Mammogram, left breast, medio-lateral oblique view. 60-year-old patient.
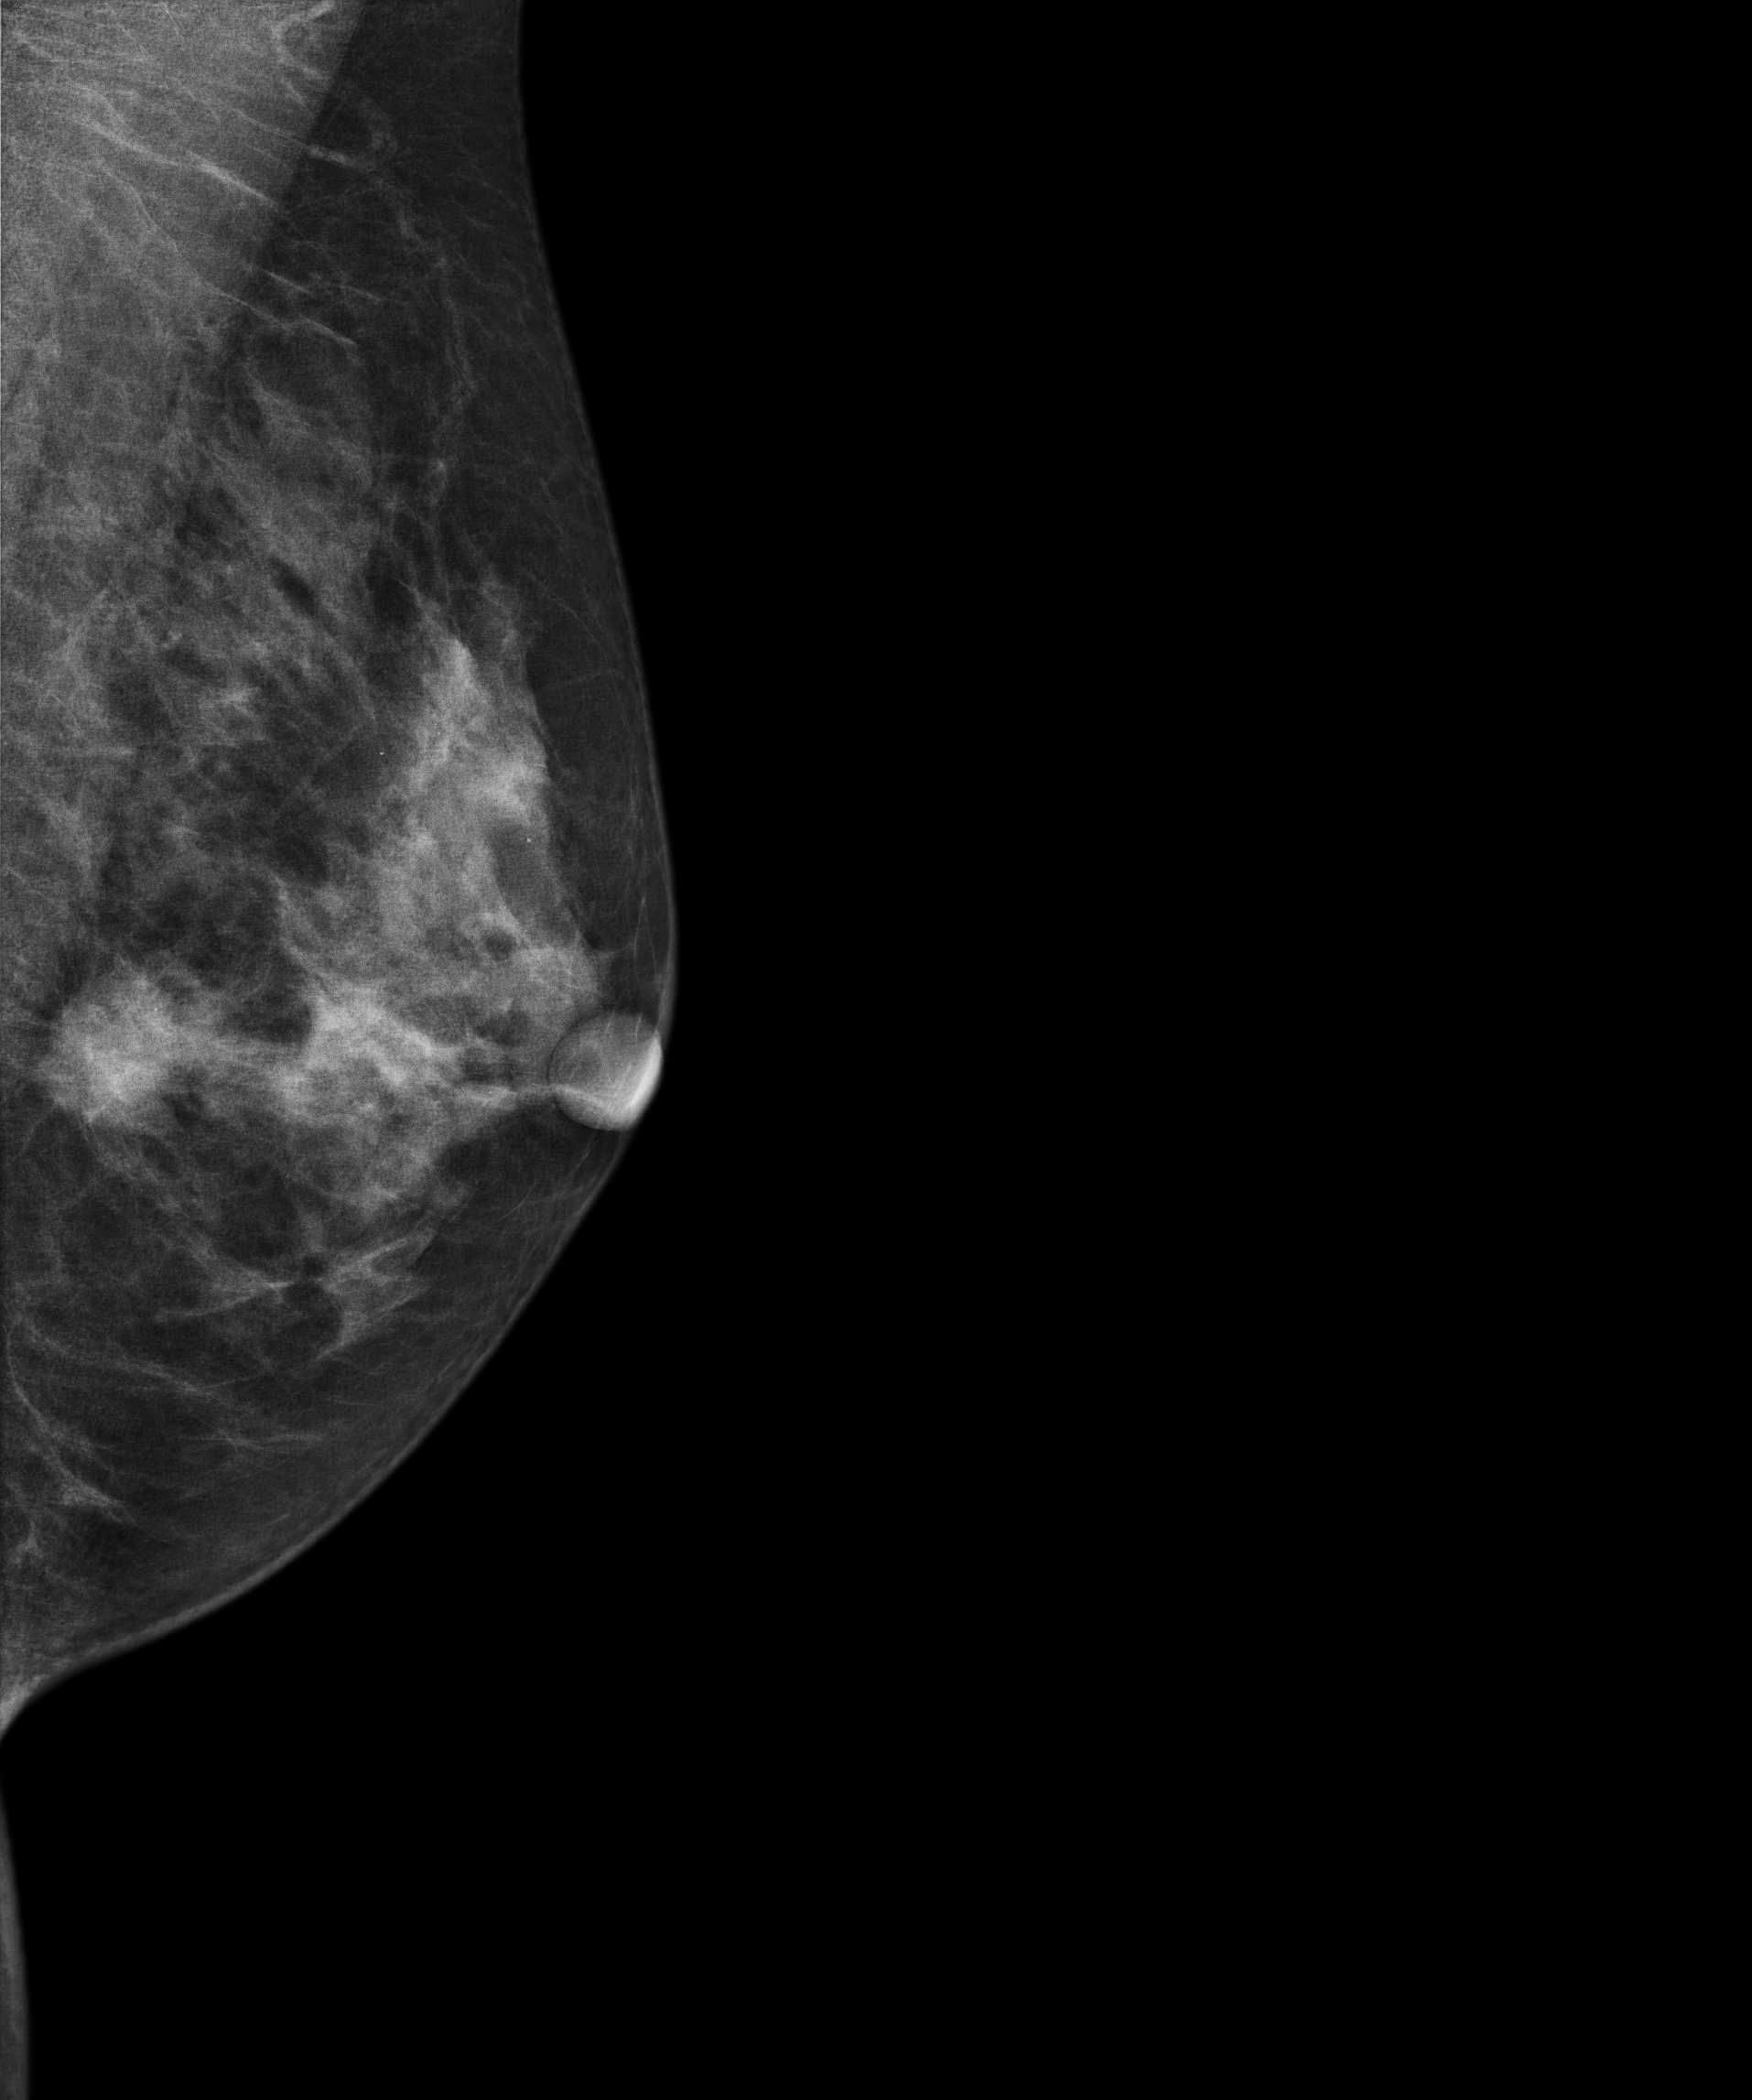
This breast has a mass, biopsy-confirmed malignant.